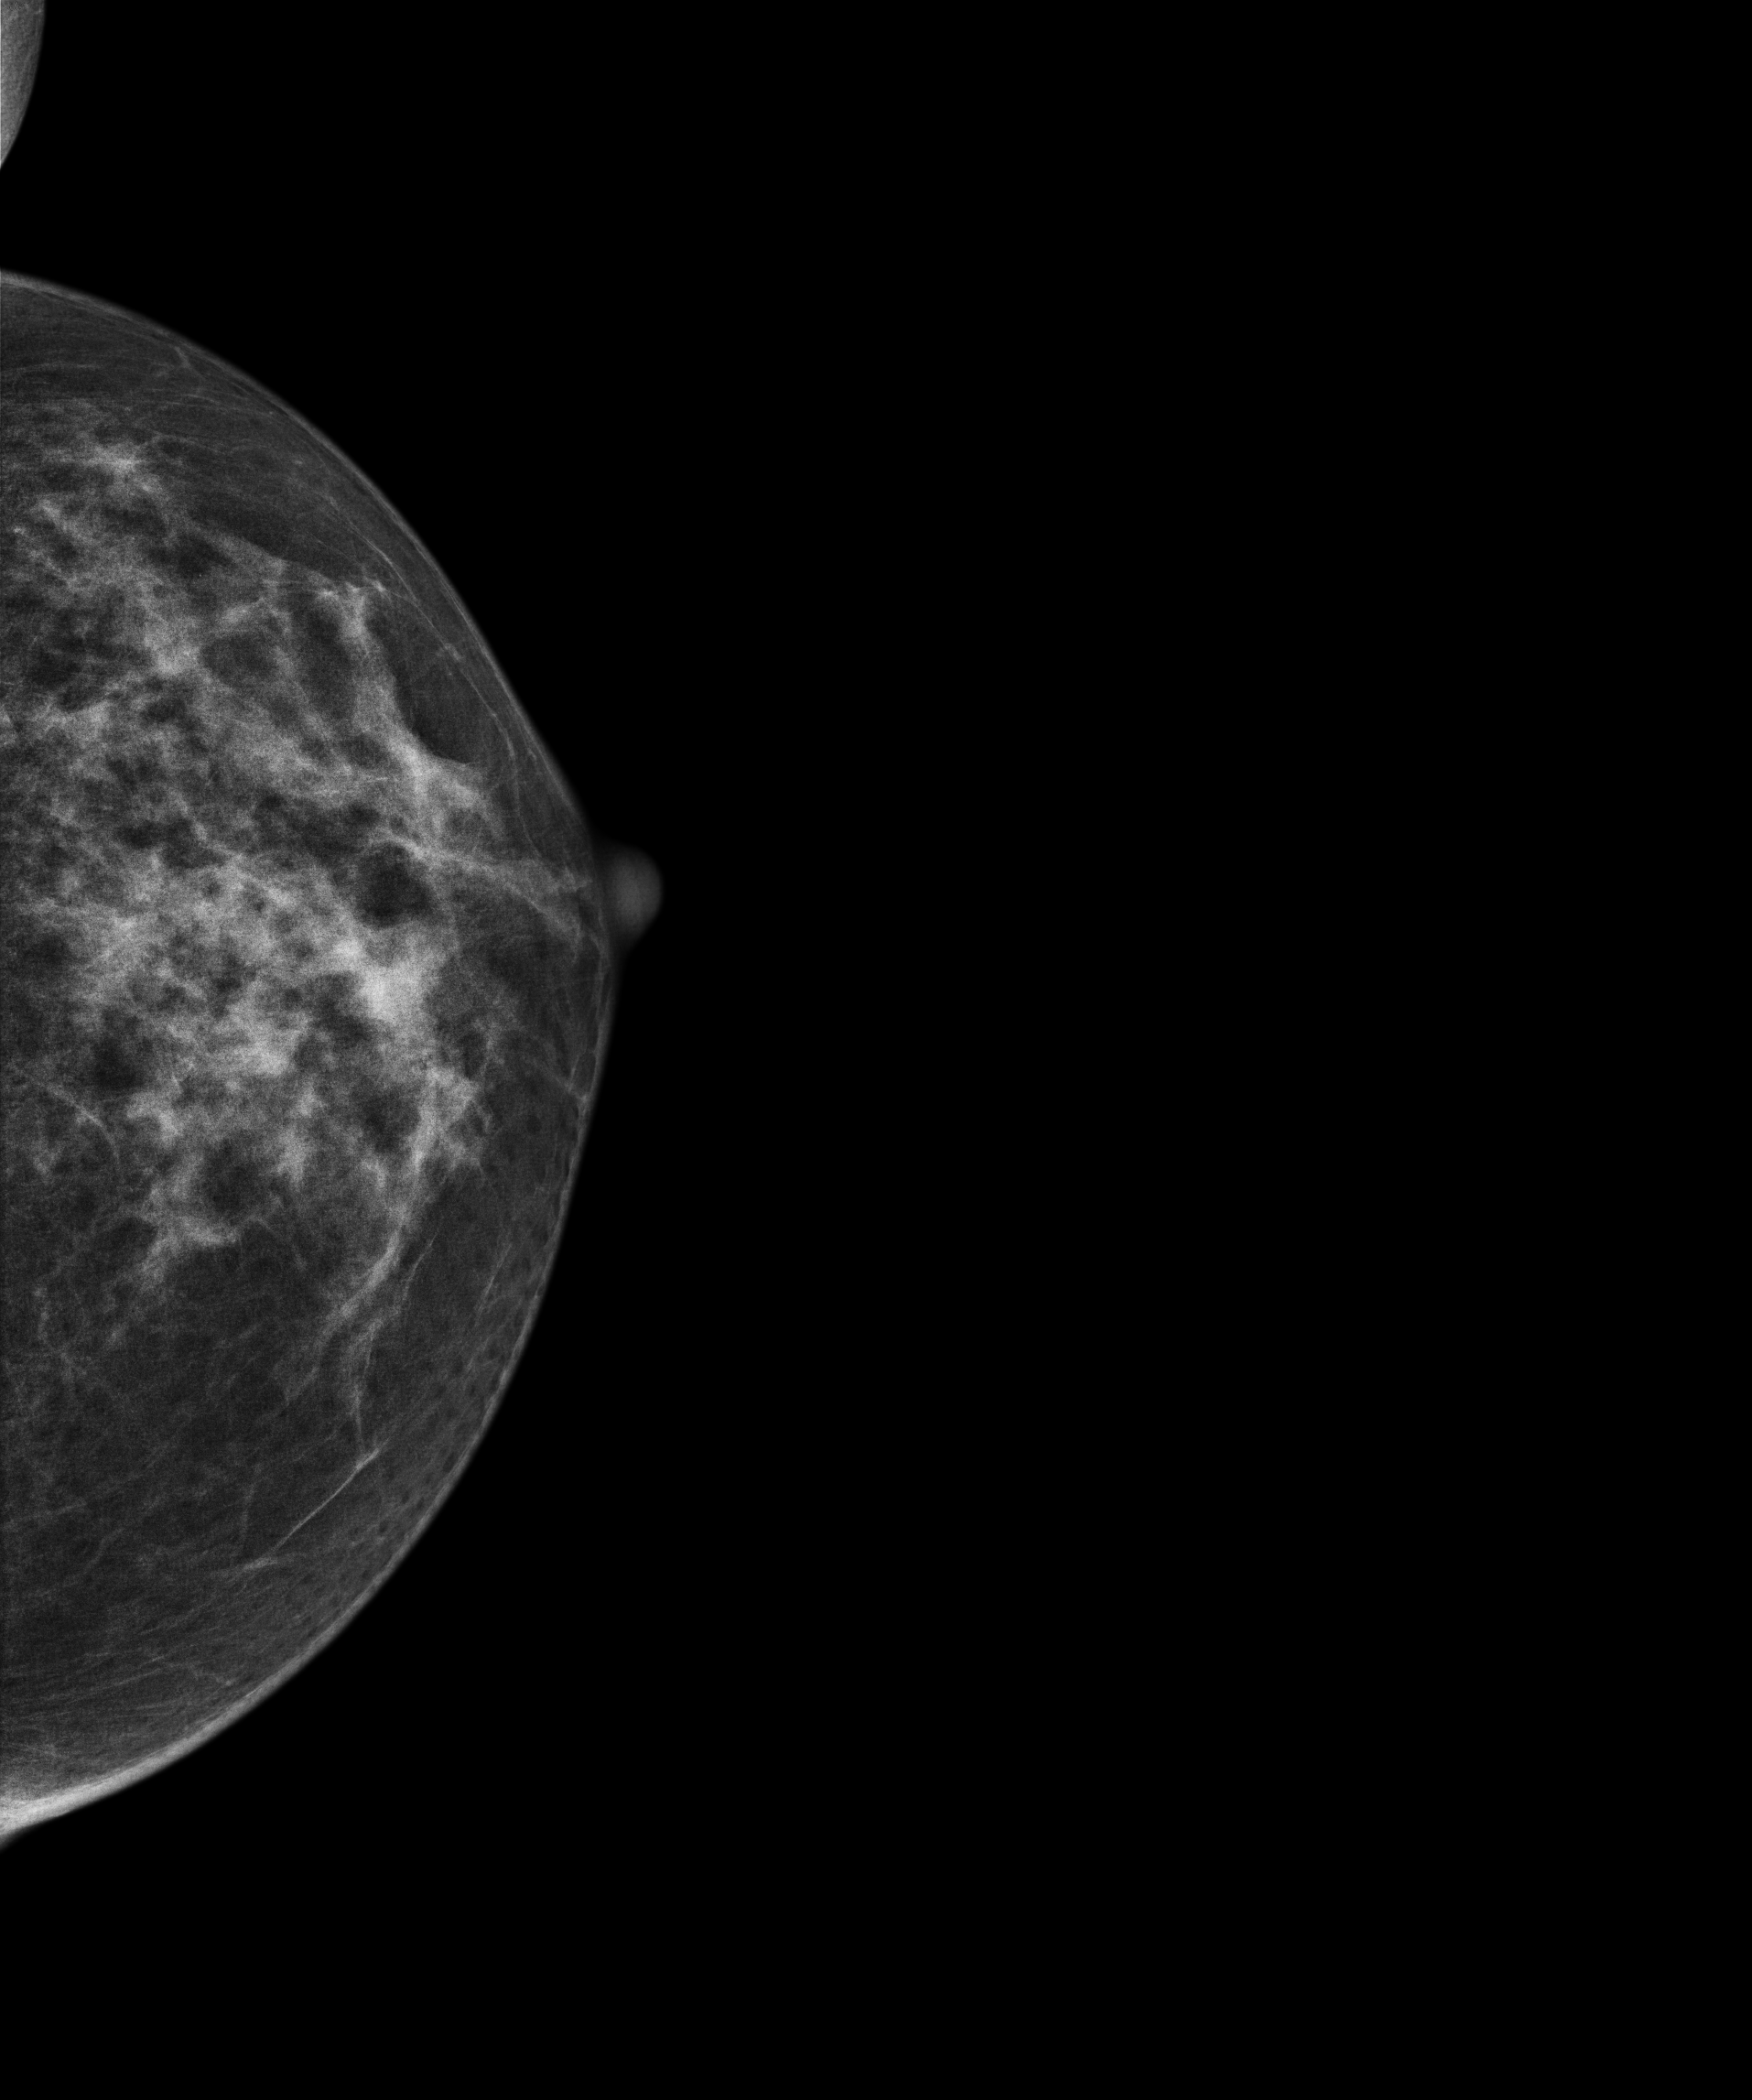
Left-breast mammogram, CC. 63-year-old patient.
Contralateral breast — no documented abnormality on this side.